Digital mammography. Left breast, medio-lateral oblique projection. 37-year-old patient.
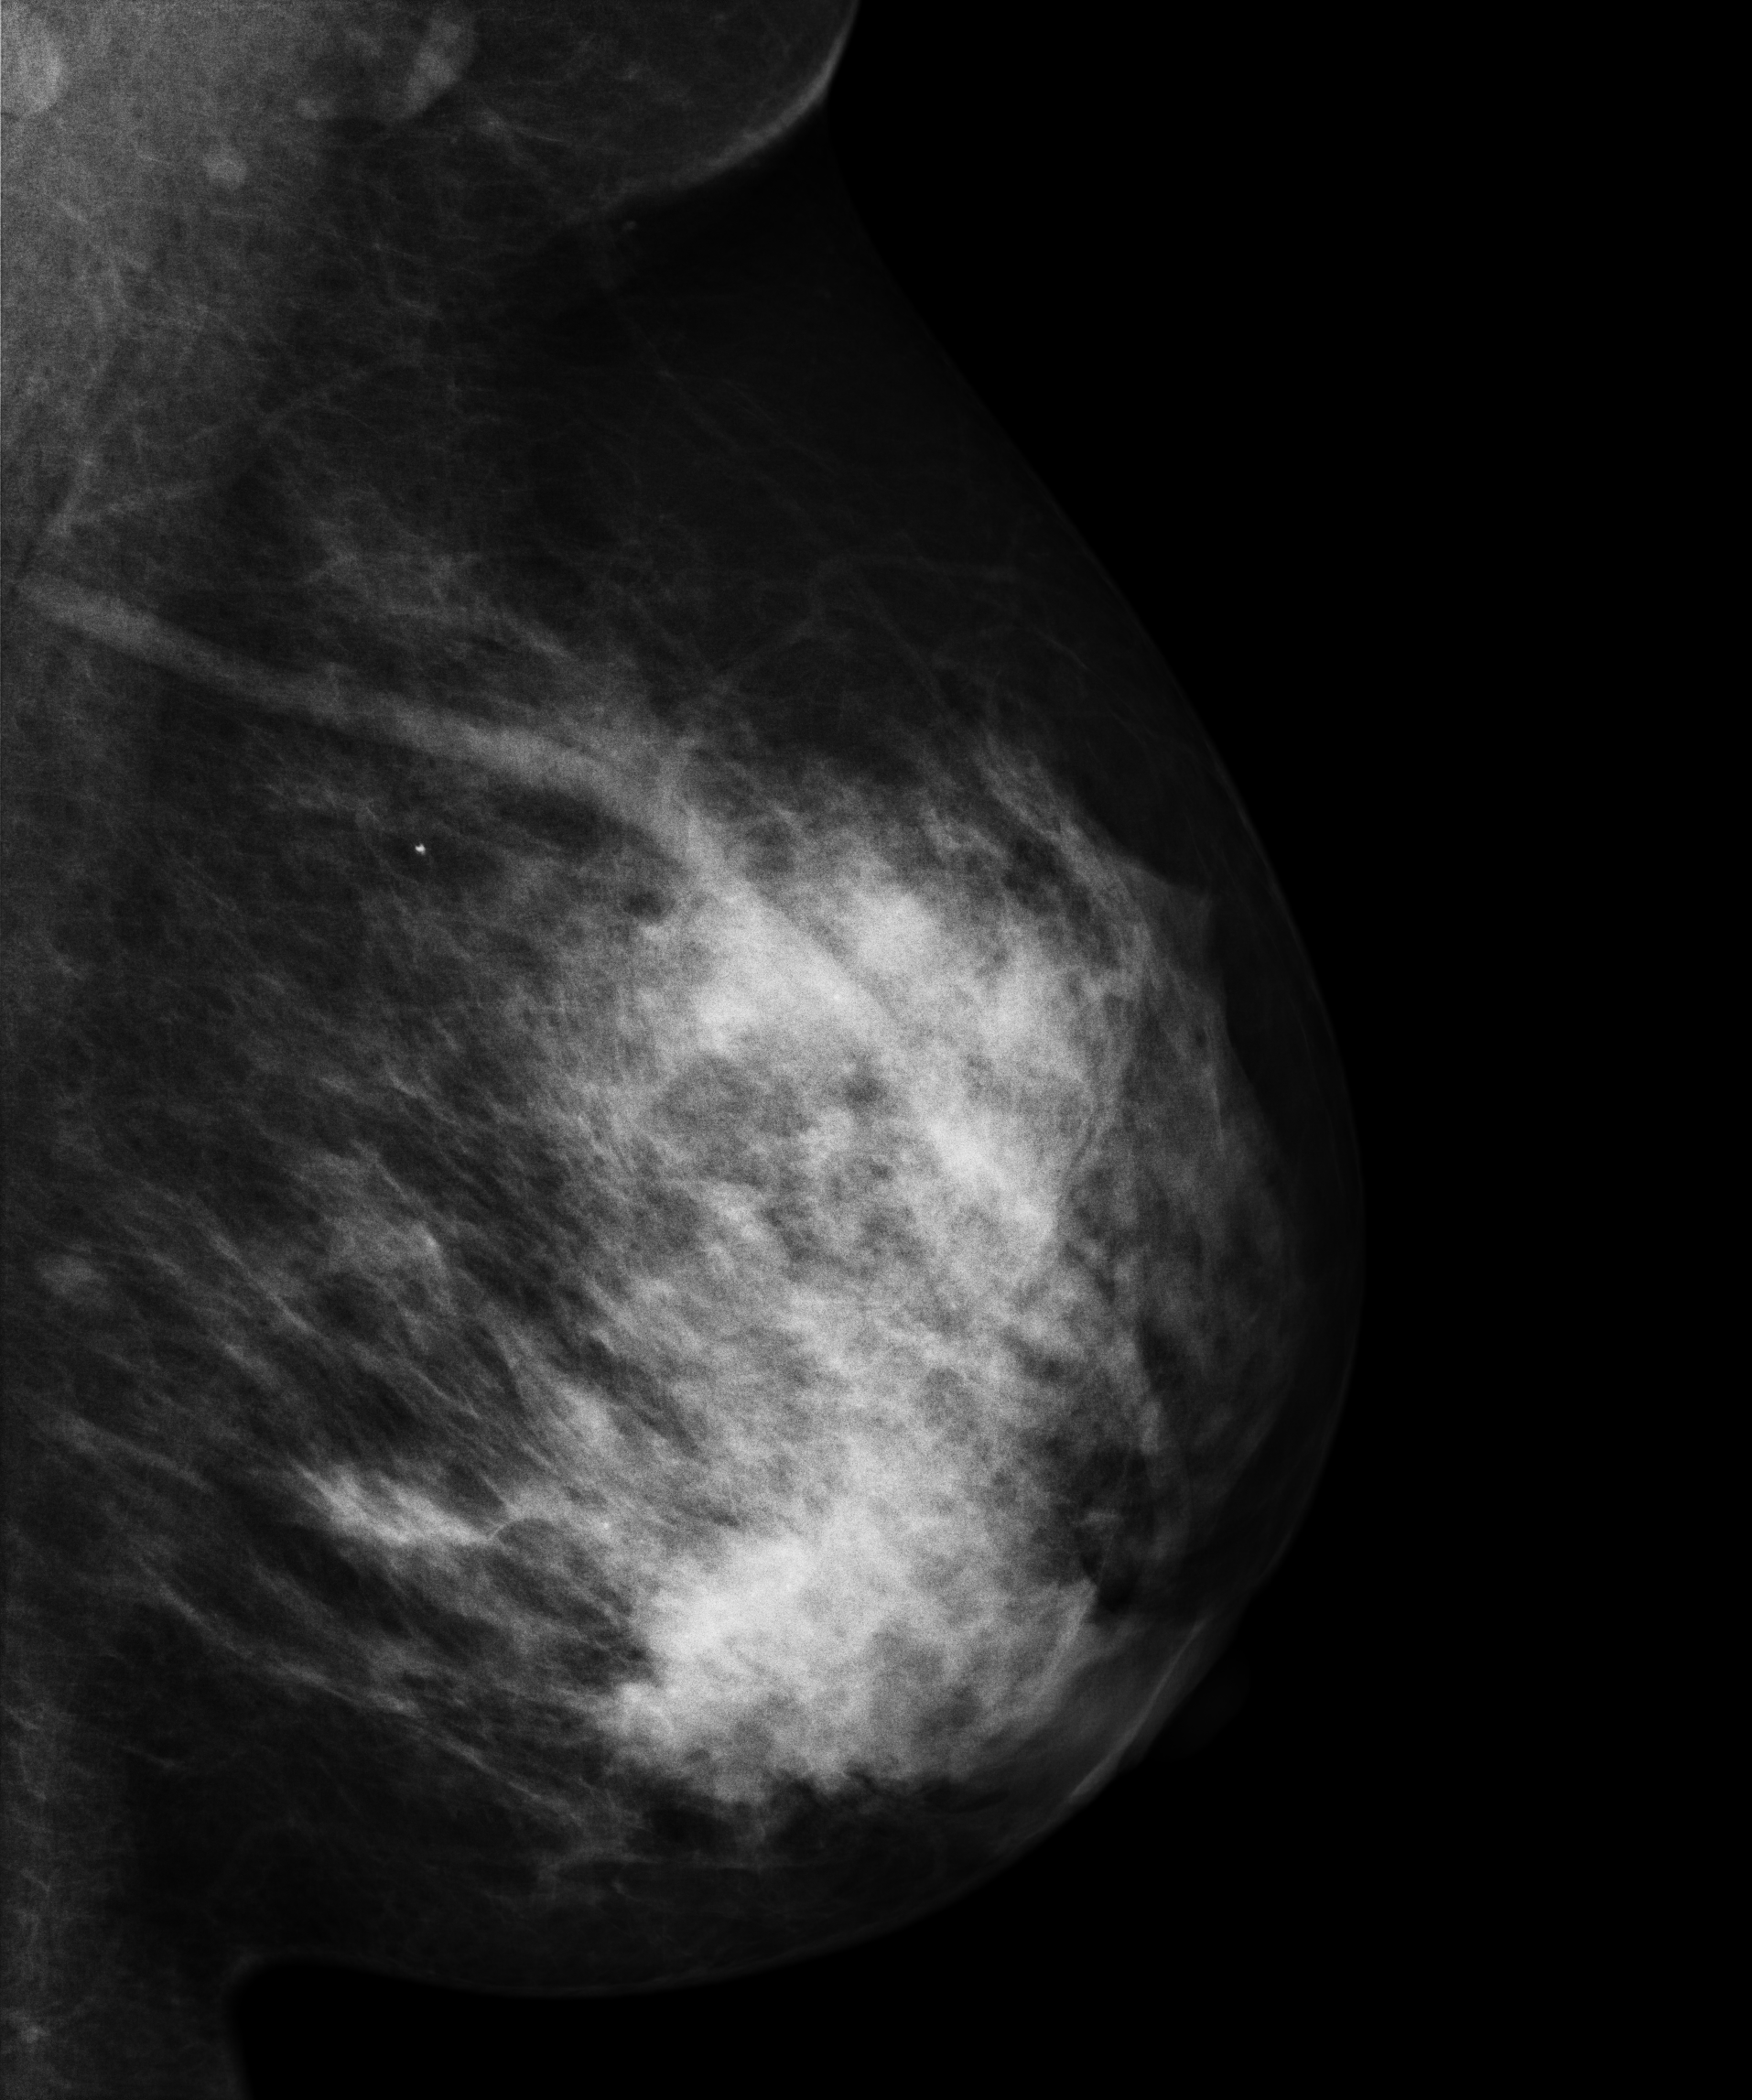
This breast has a mass, pathology-confirmed malignant.